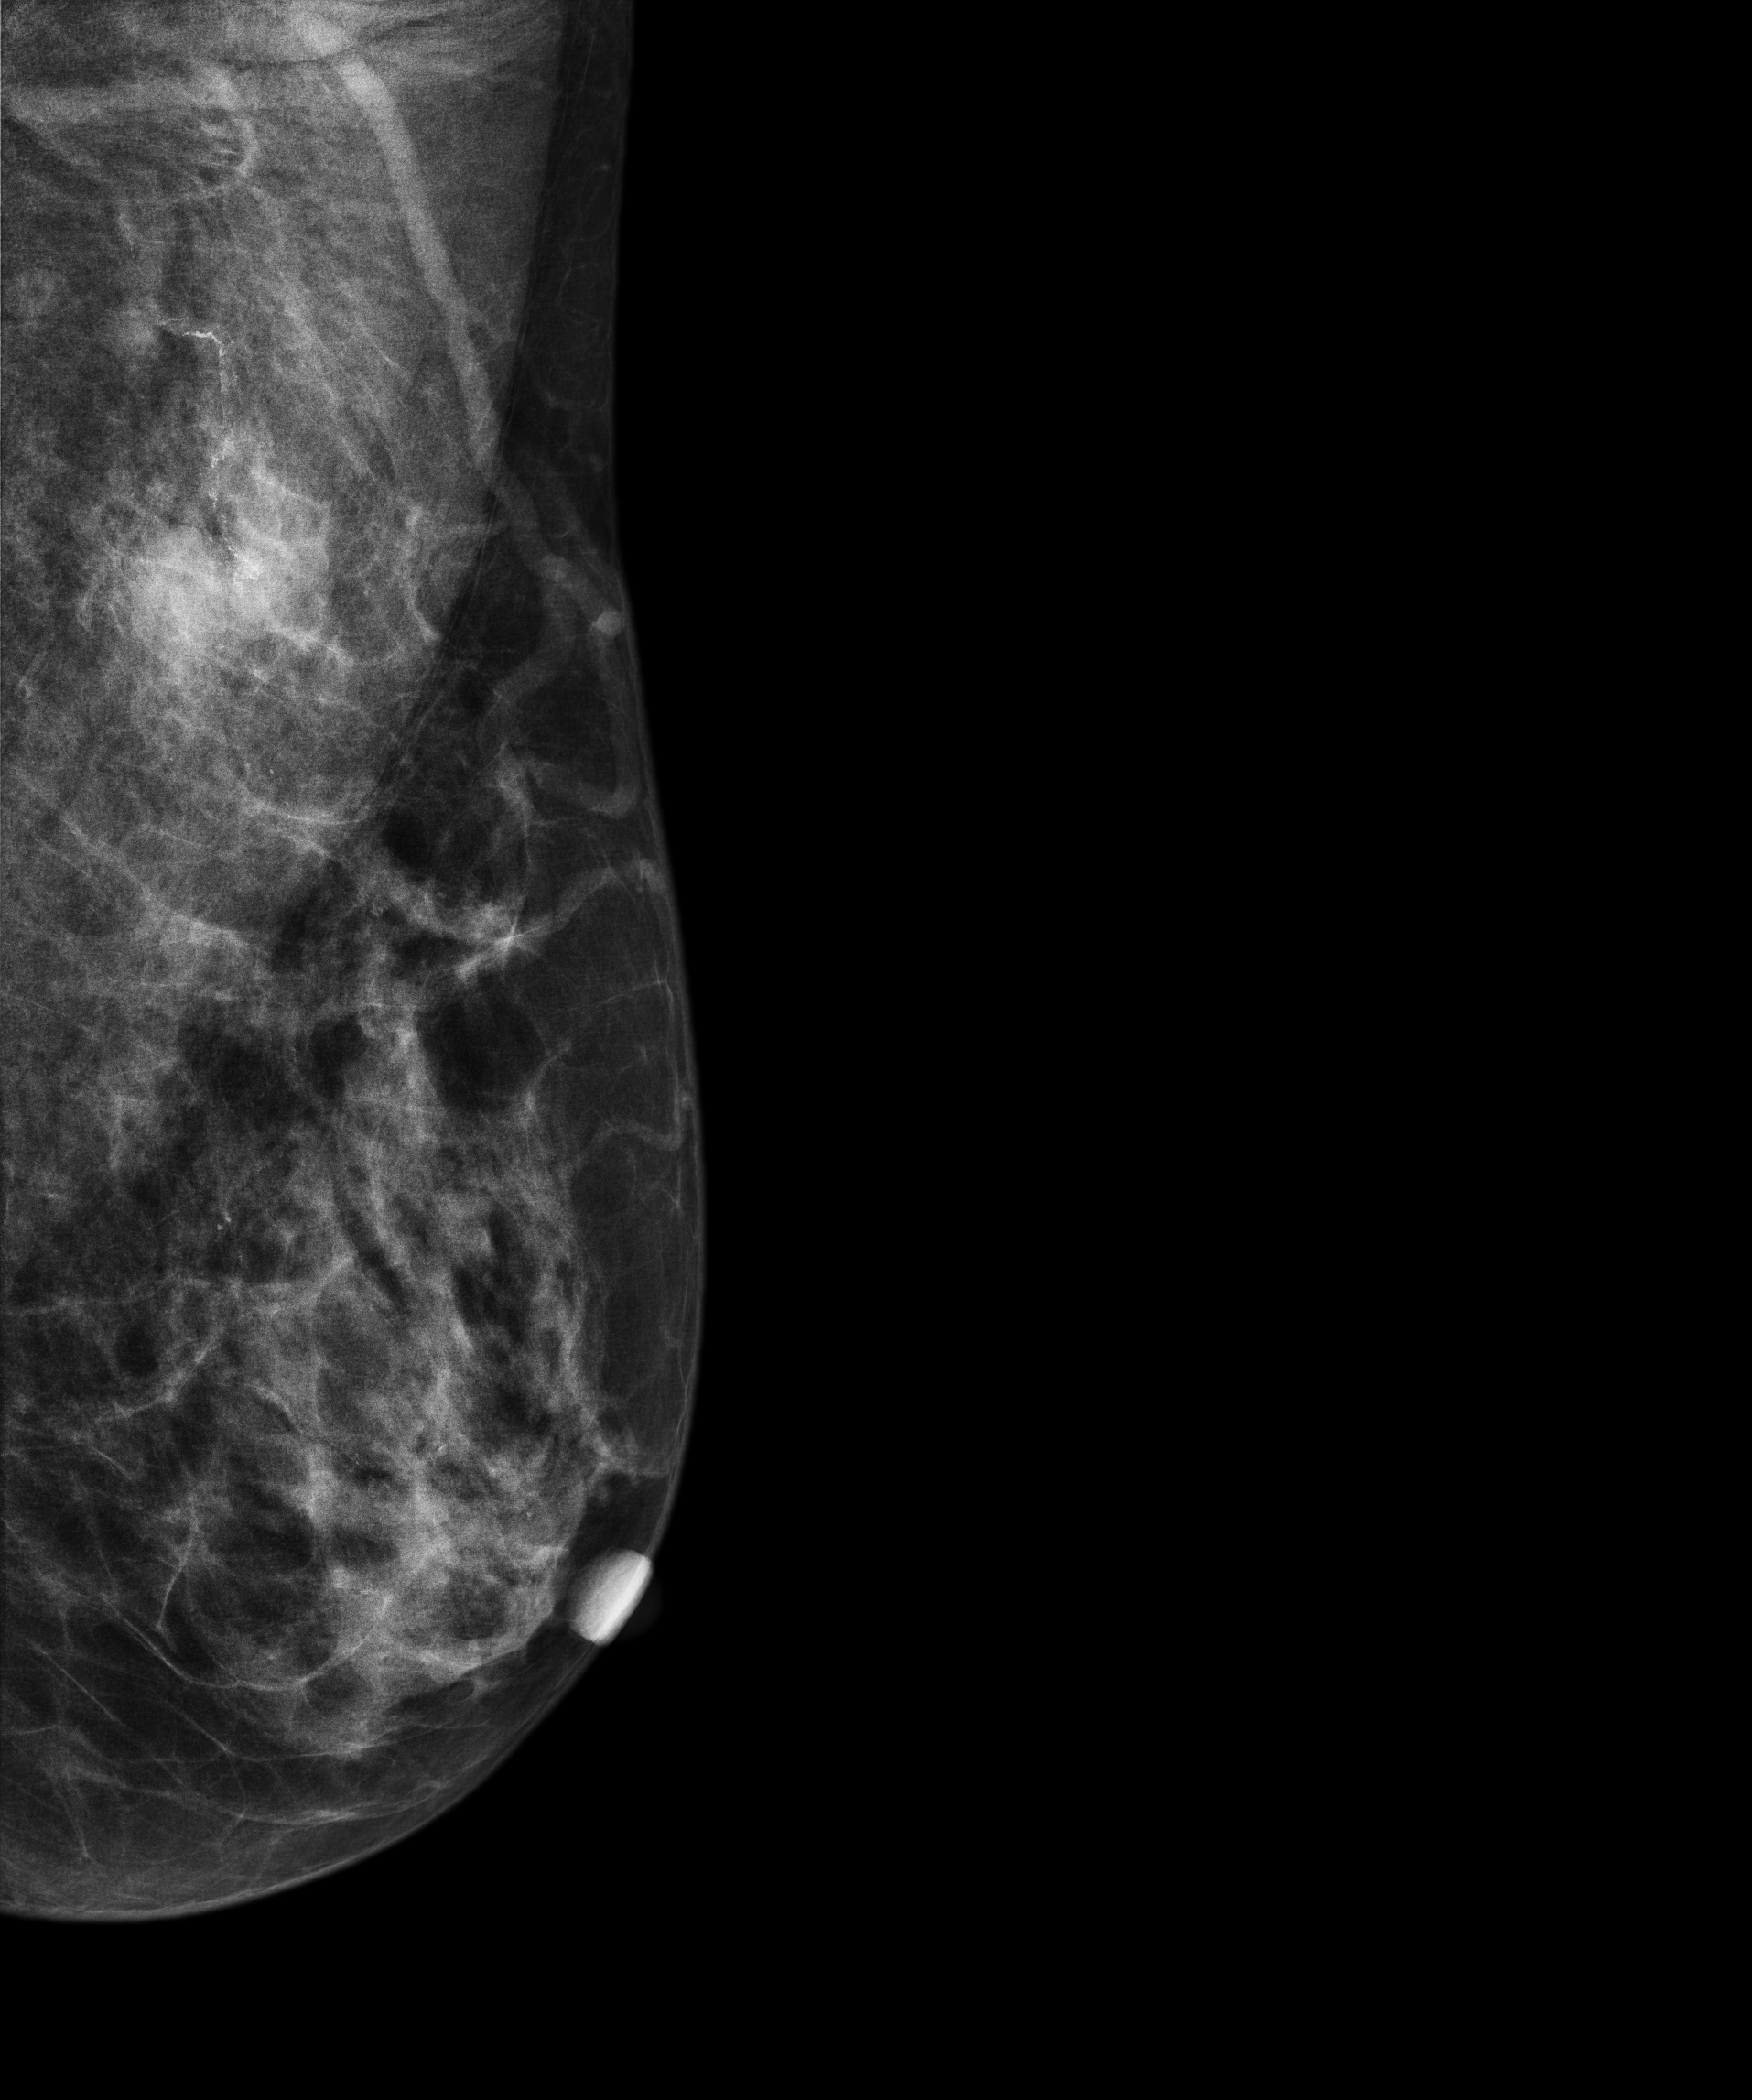
MLO mammogram of the left breast. 58 y/o patient.
This breast has a mass and calcifications, biopsy-proven malignant.